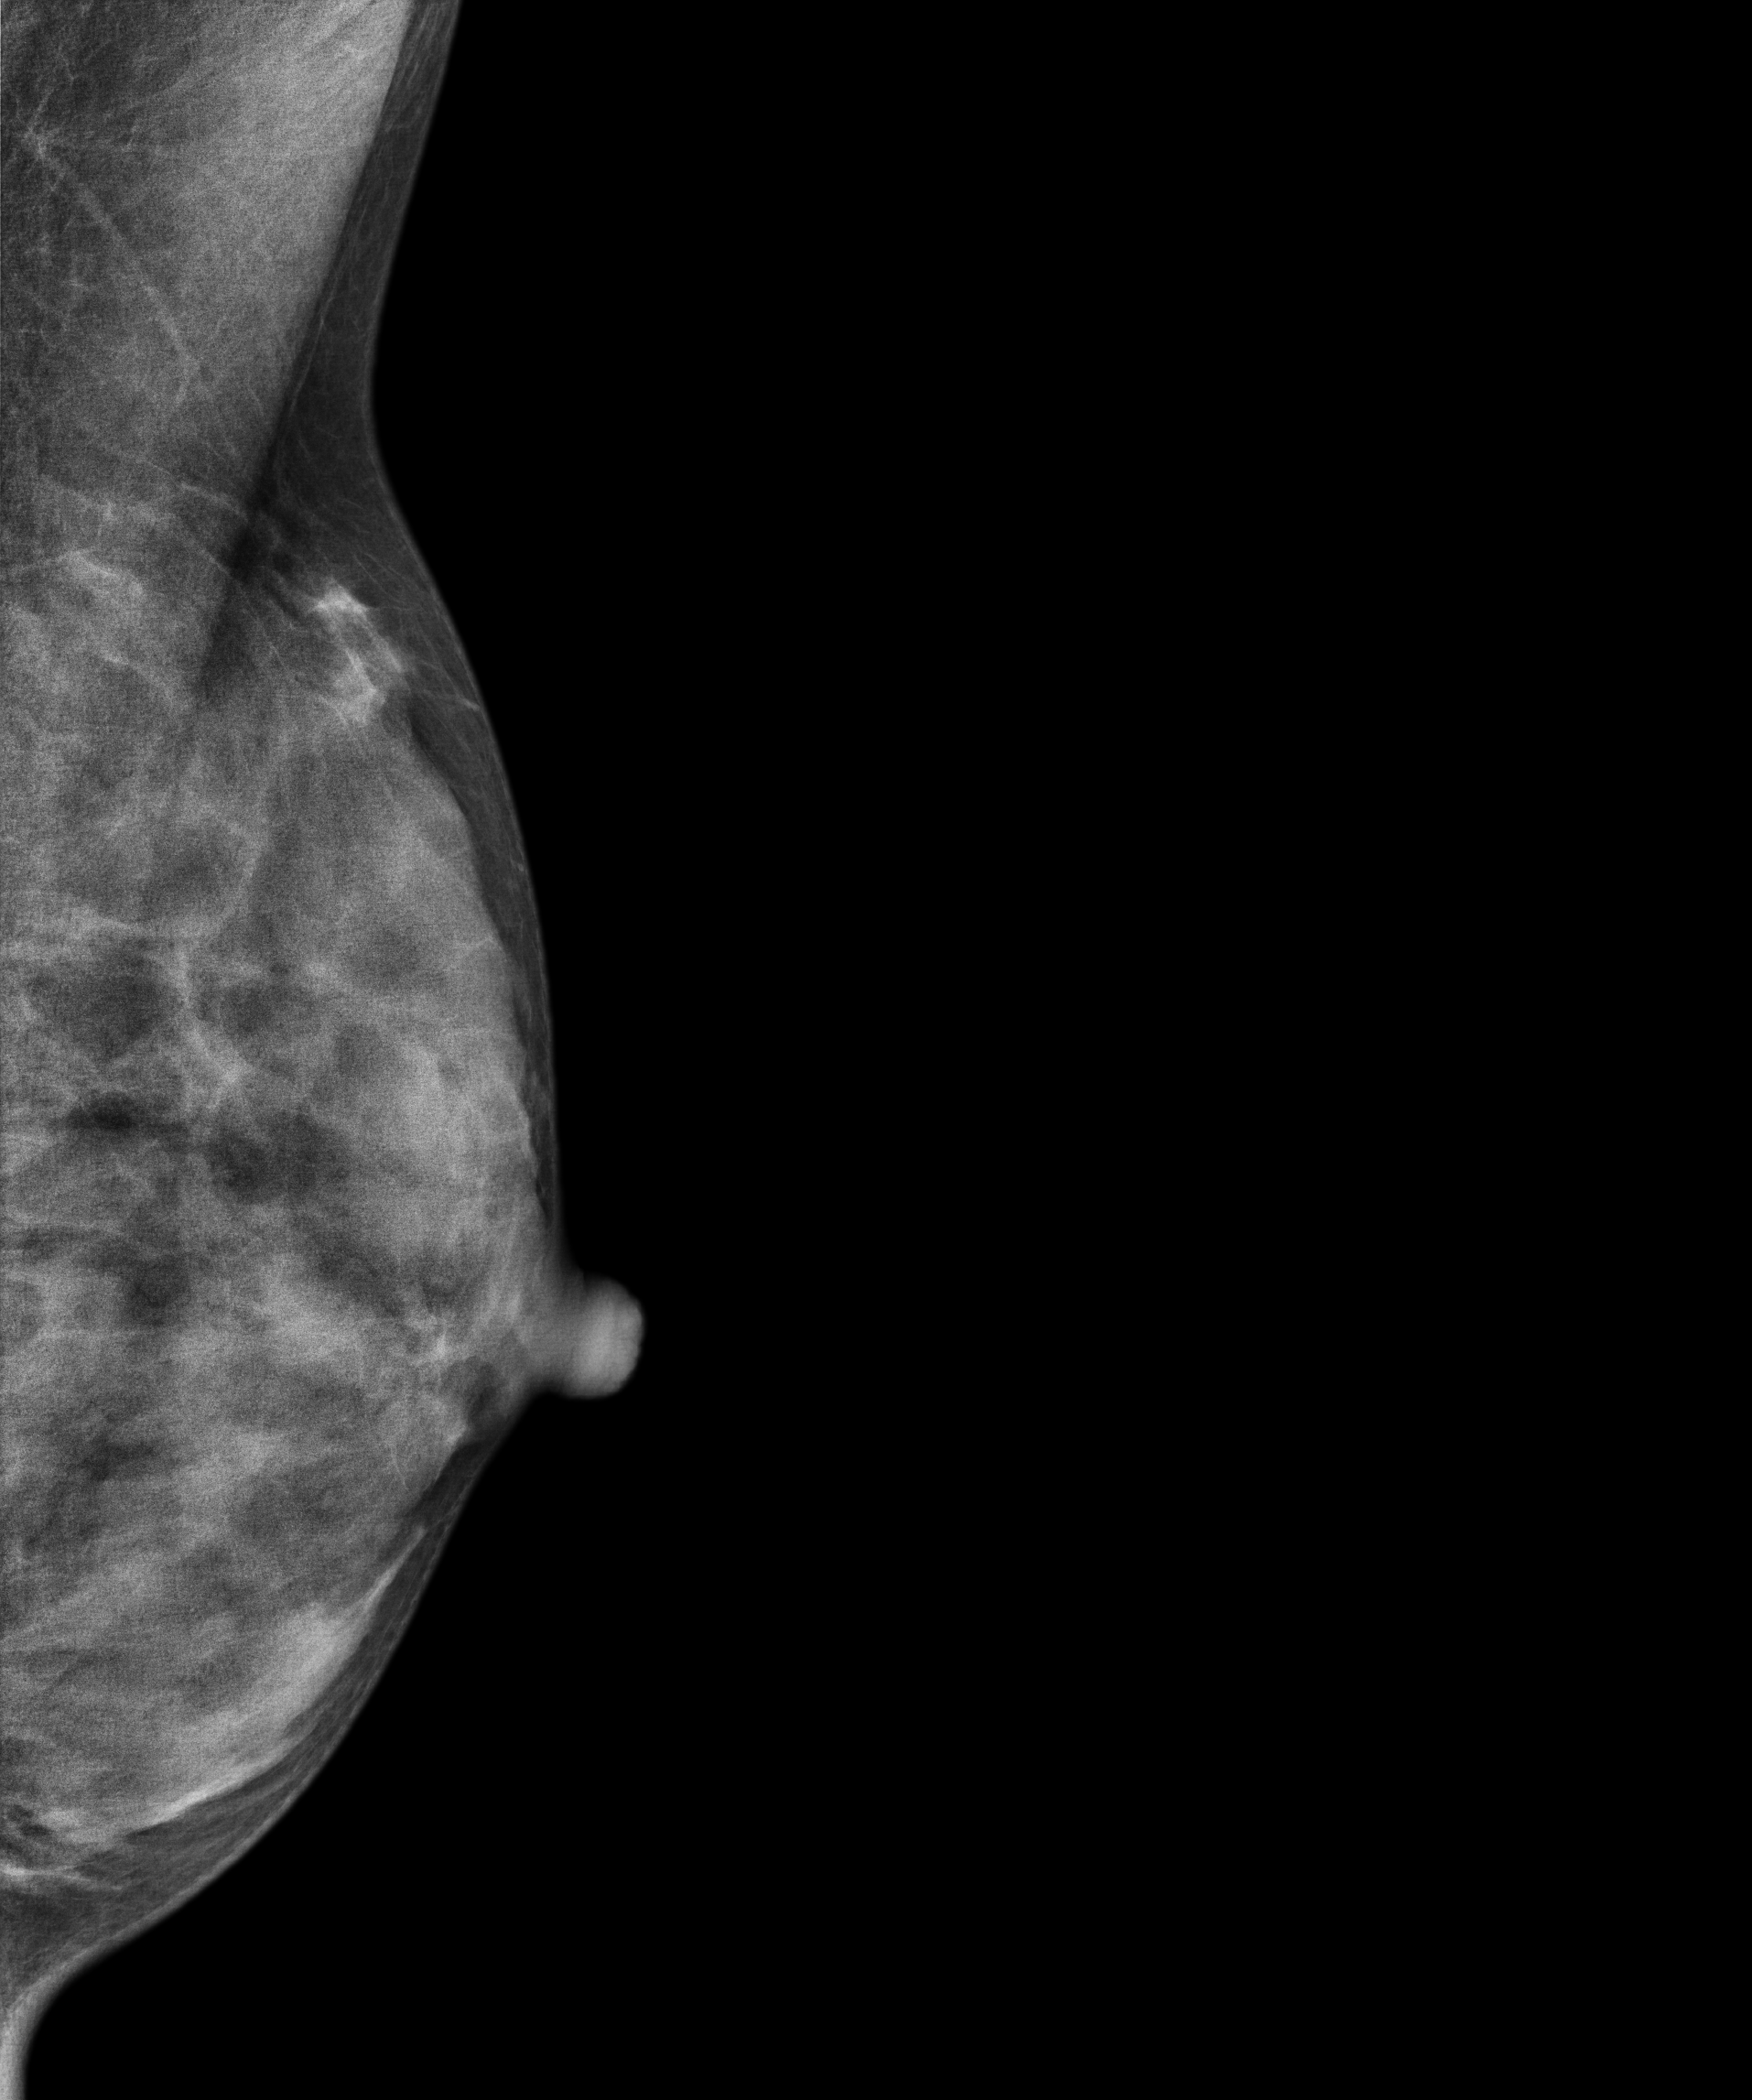
Digital mammography. Left breast, medio-lateral oblique projection. 23-year-old patient.
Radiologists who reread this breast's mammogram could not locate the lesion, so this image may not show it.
This breast has a mass, biopsy-confirmed benign.